Medio-lateral oblique mammogram of the right breast. Patient age 57.
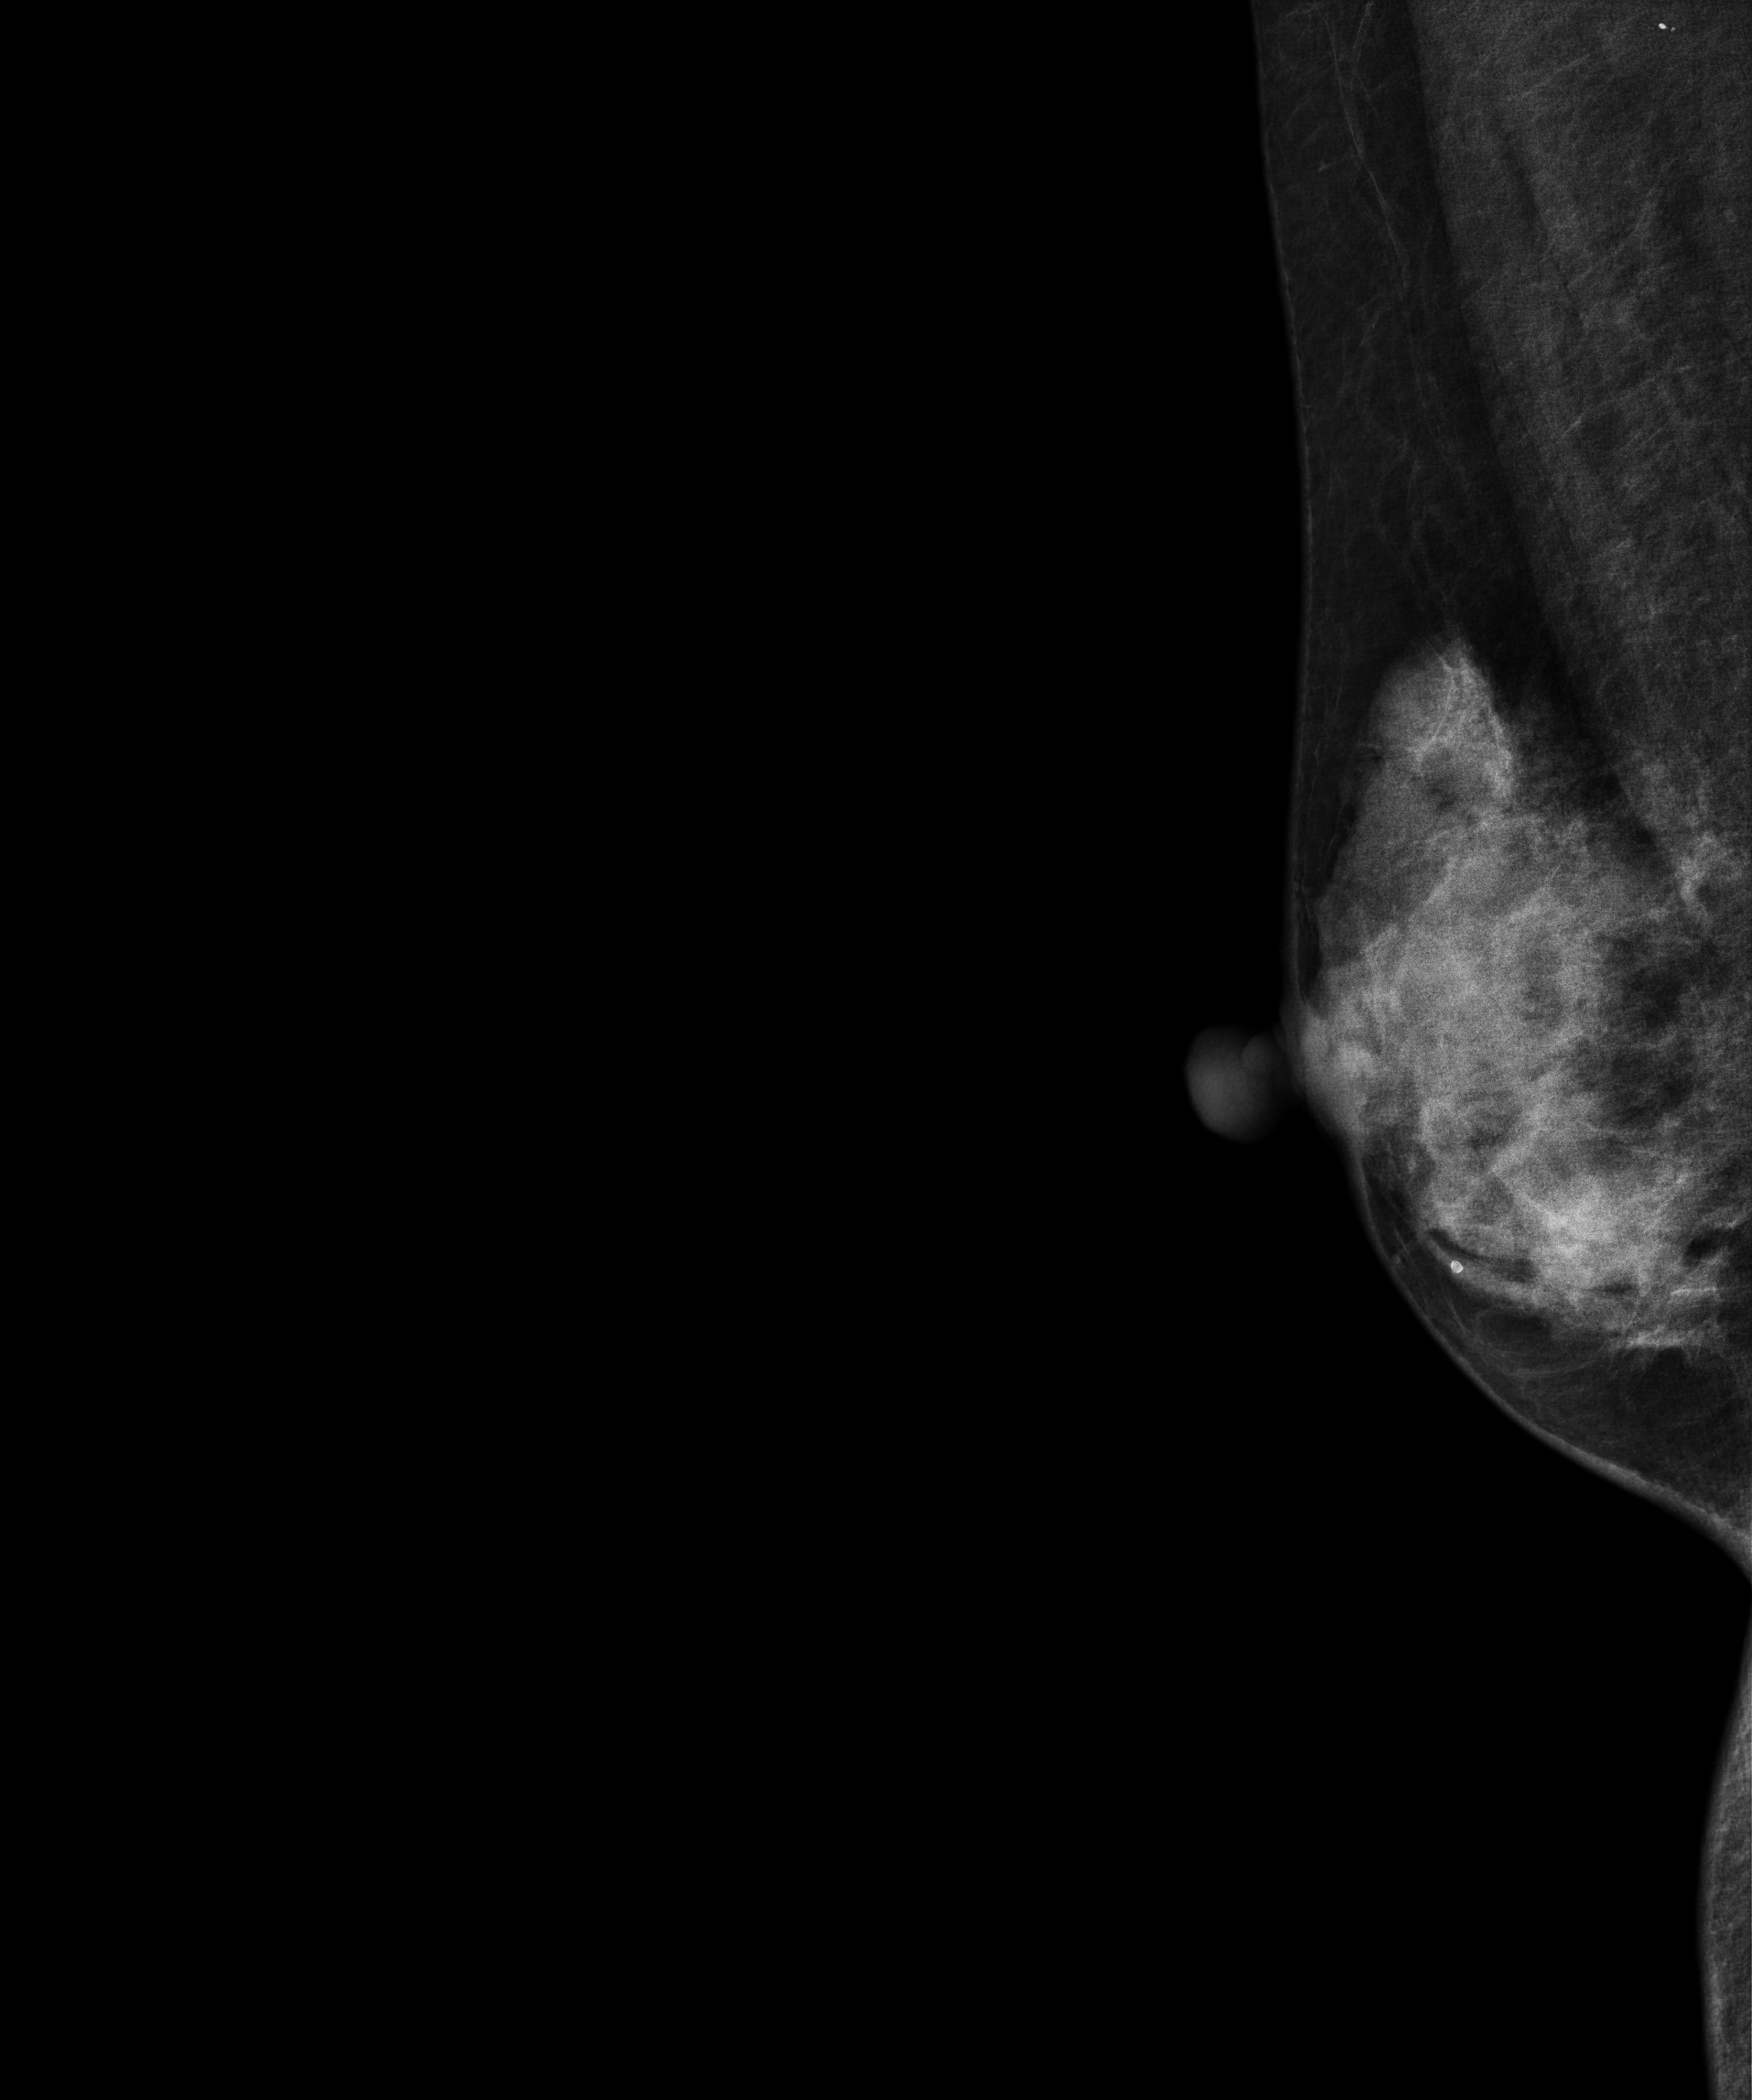
Contralateral breast — no documented abnormality on this side.